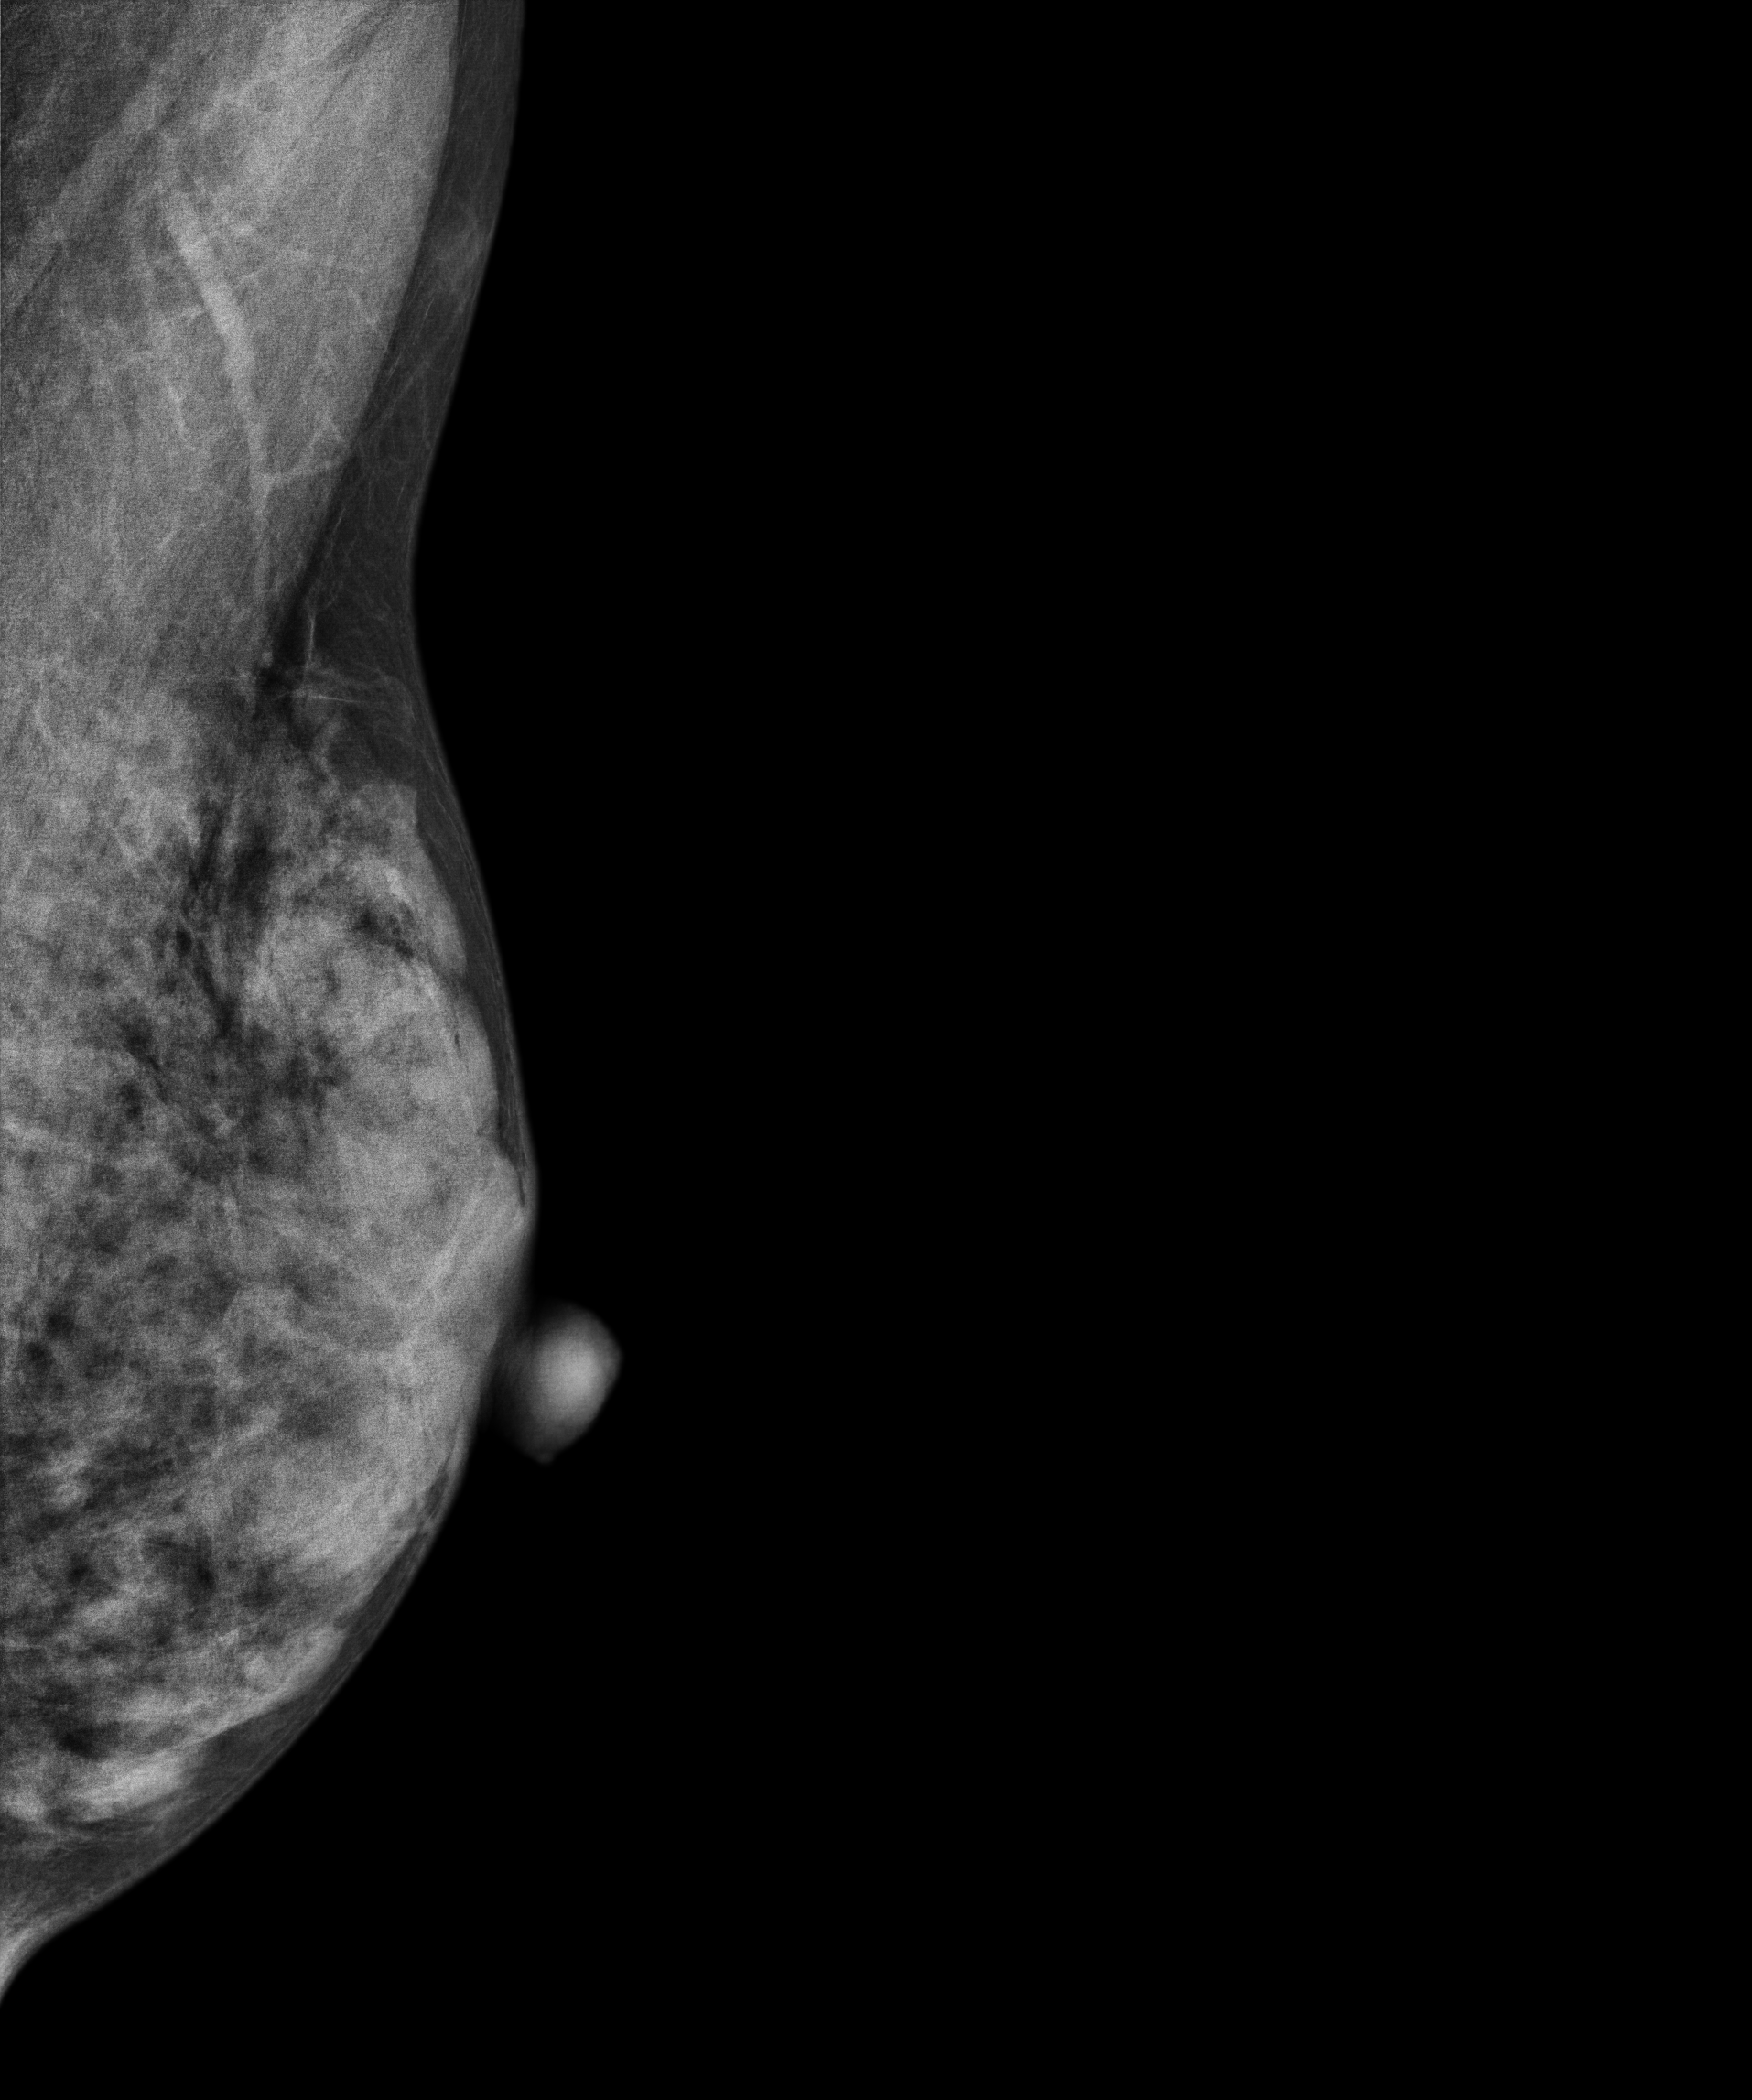
Mammogram — left MLO. Patient age 46.
Contralateral breast — no documented abnormality on this side.